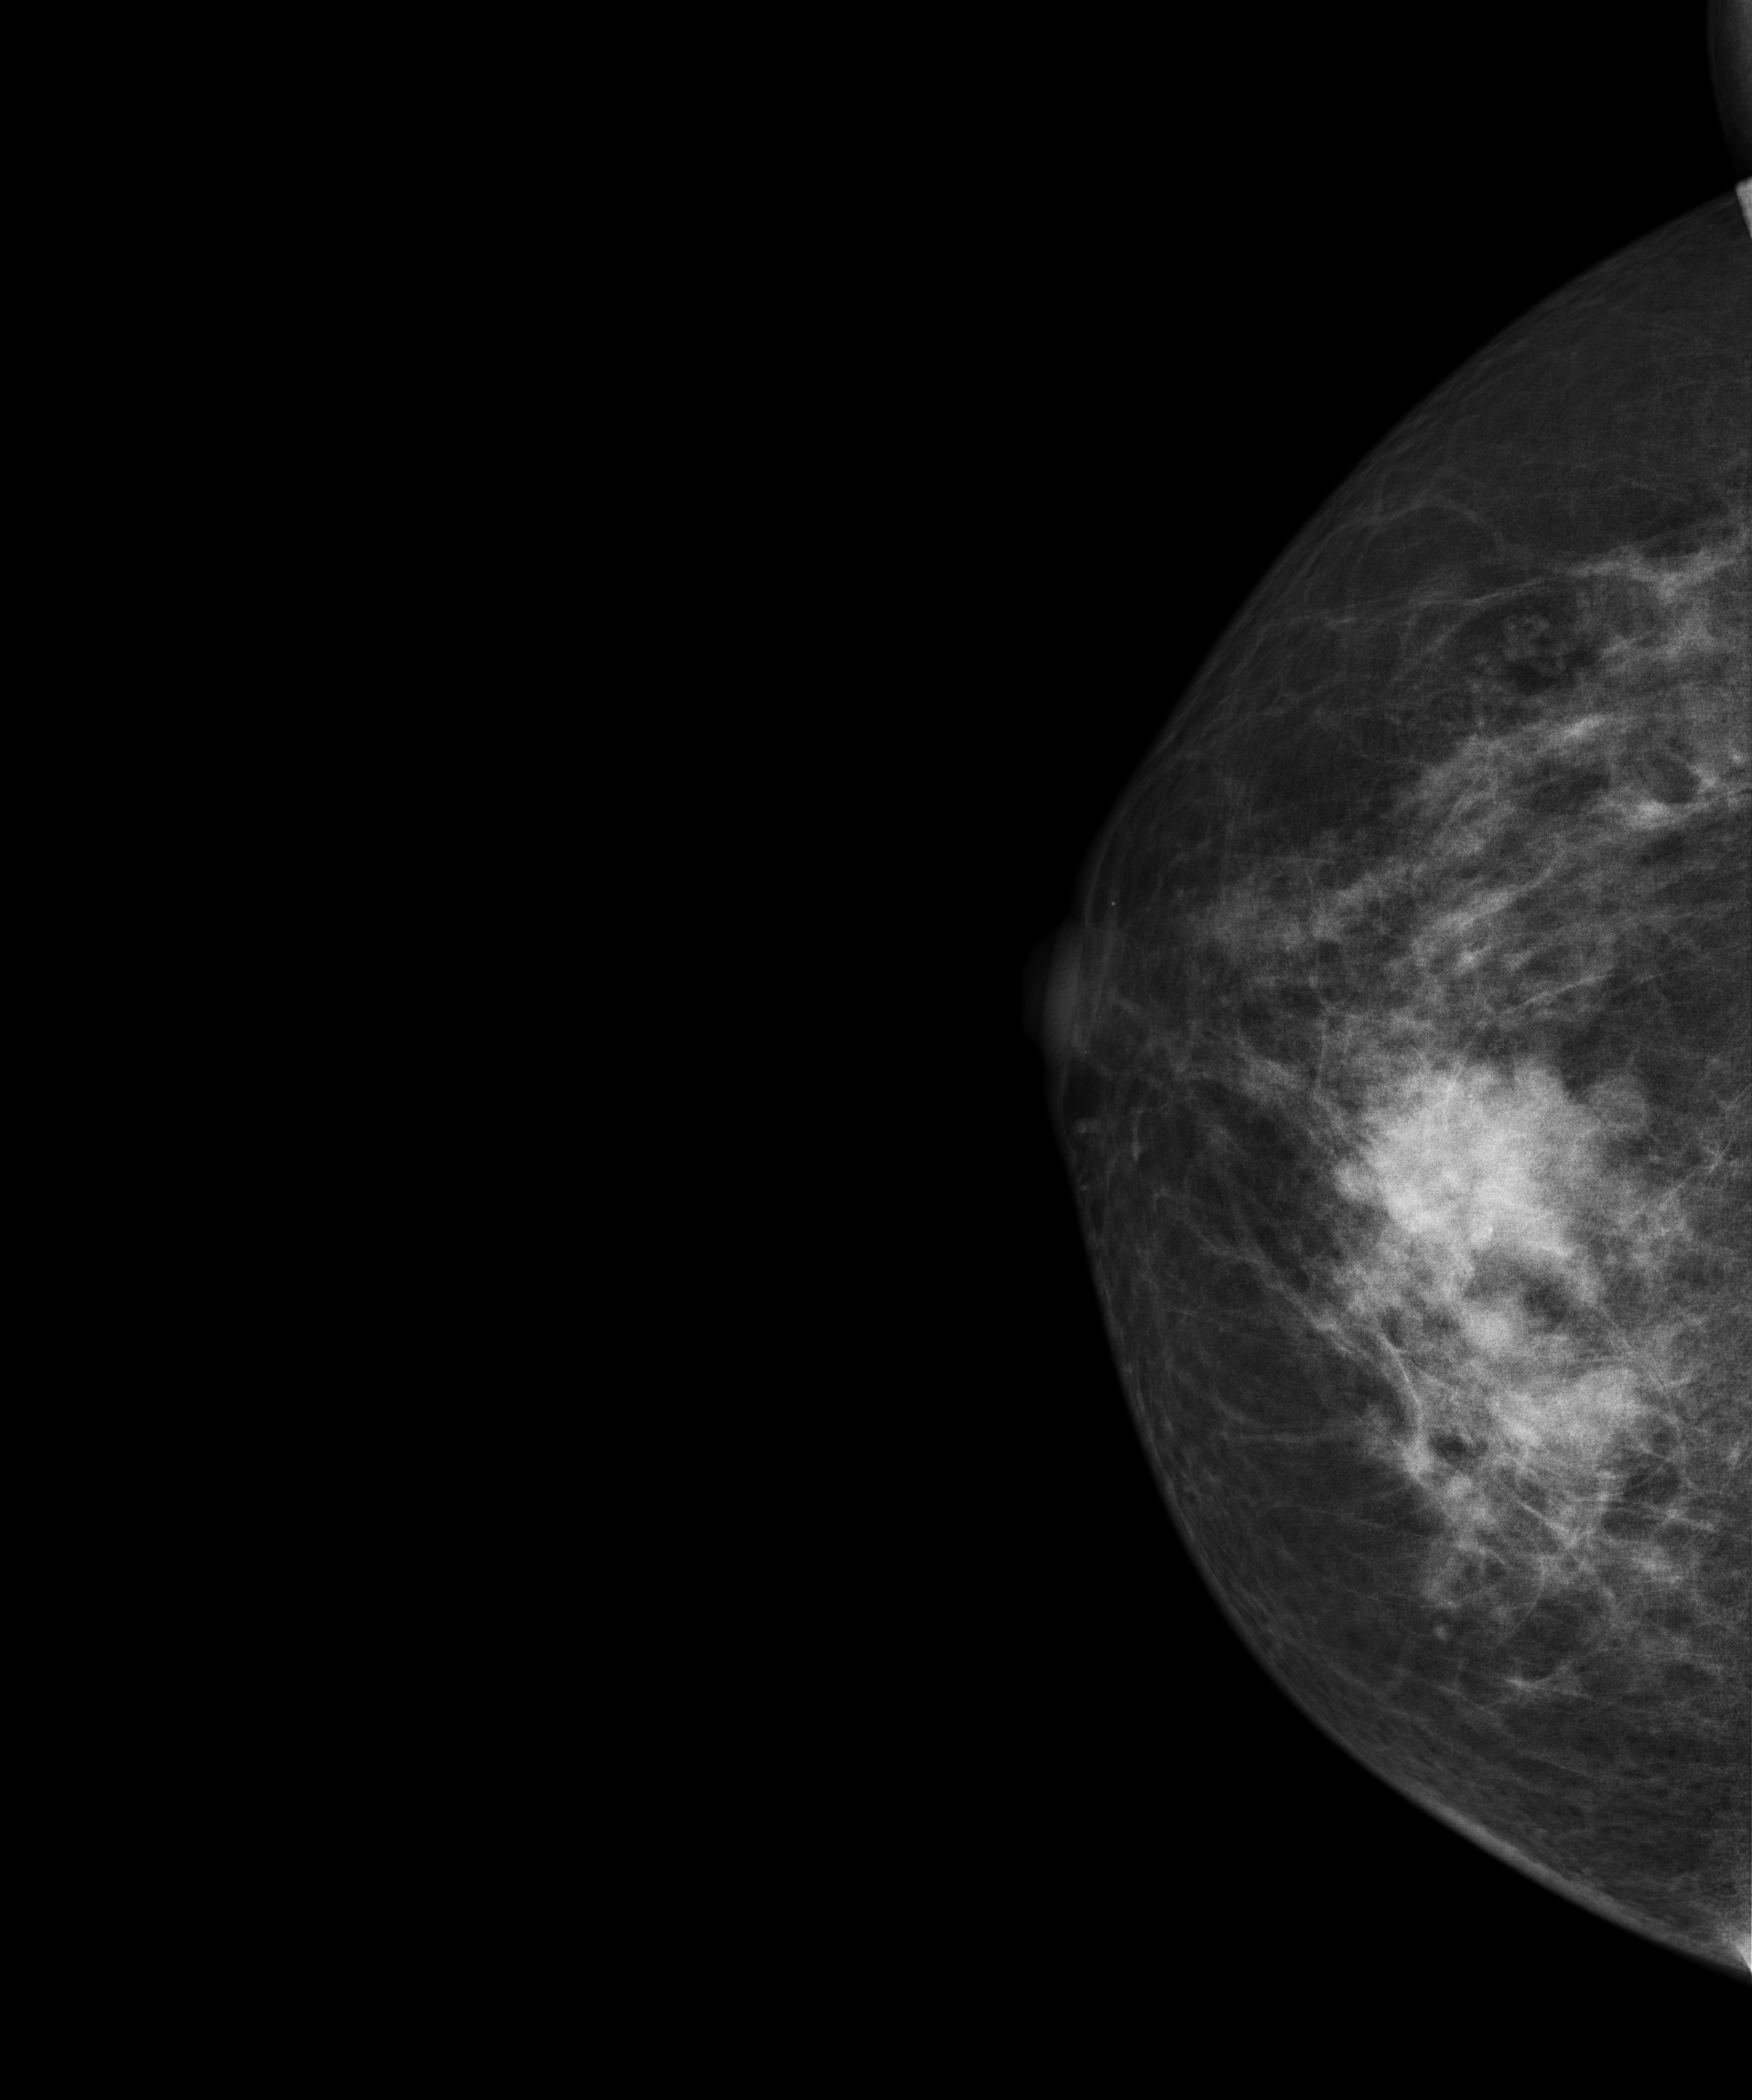
Right-breast mammogram, CC. 60-year-old patient.
This breast has a mass, biopsy-proven malignant. Molecular subtype: luminal A.